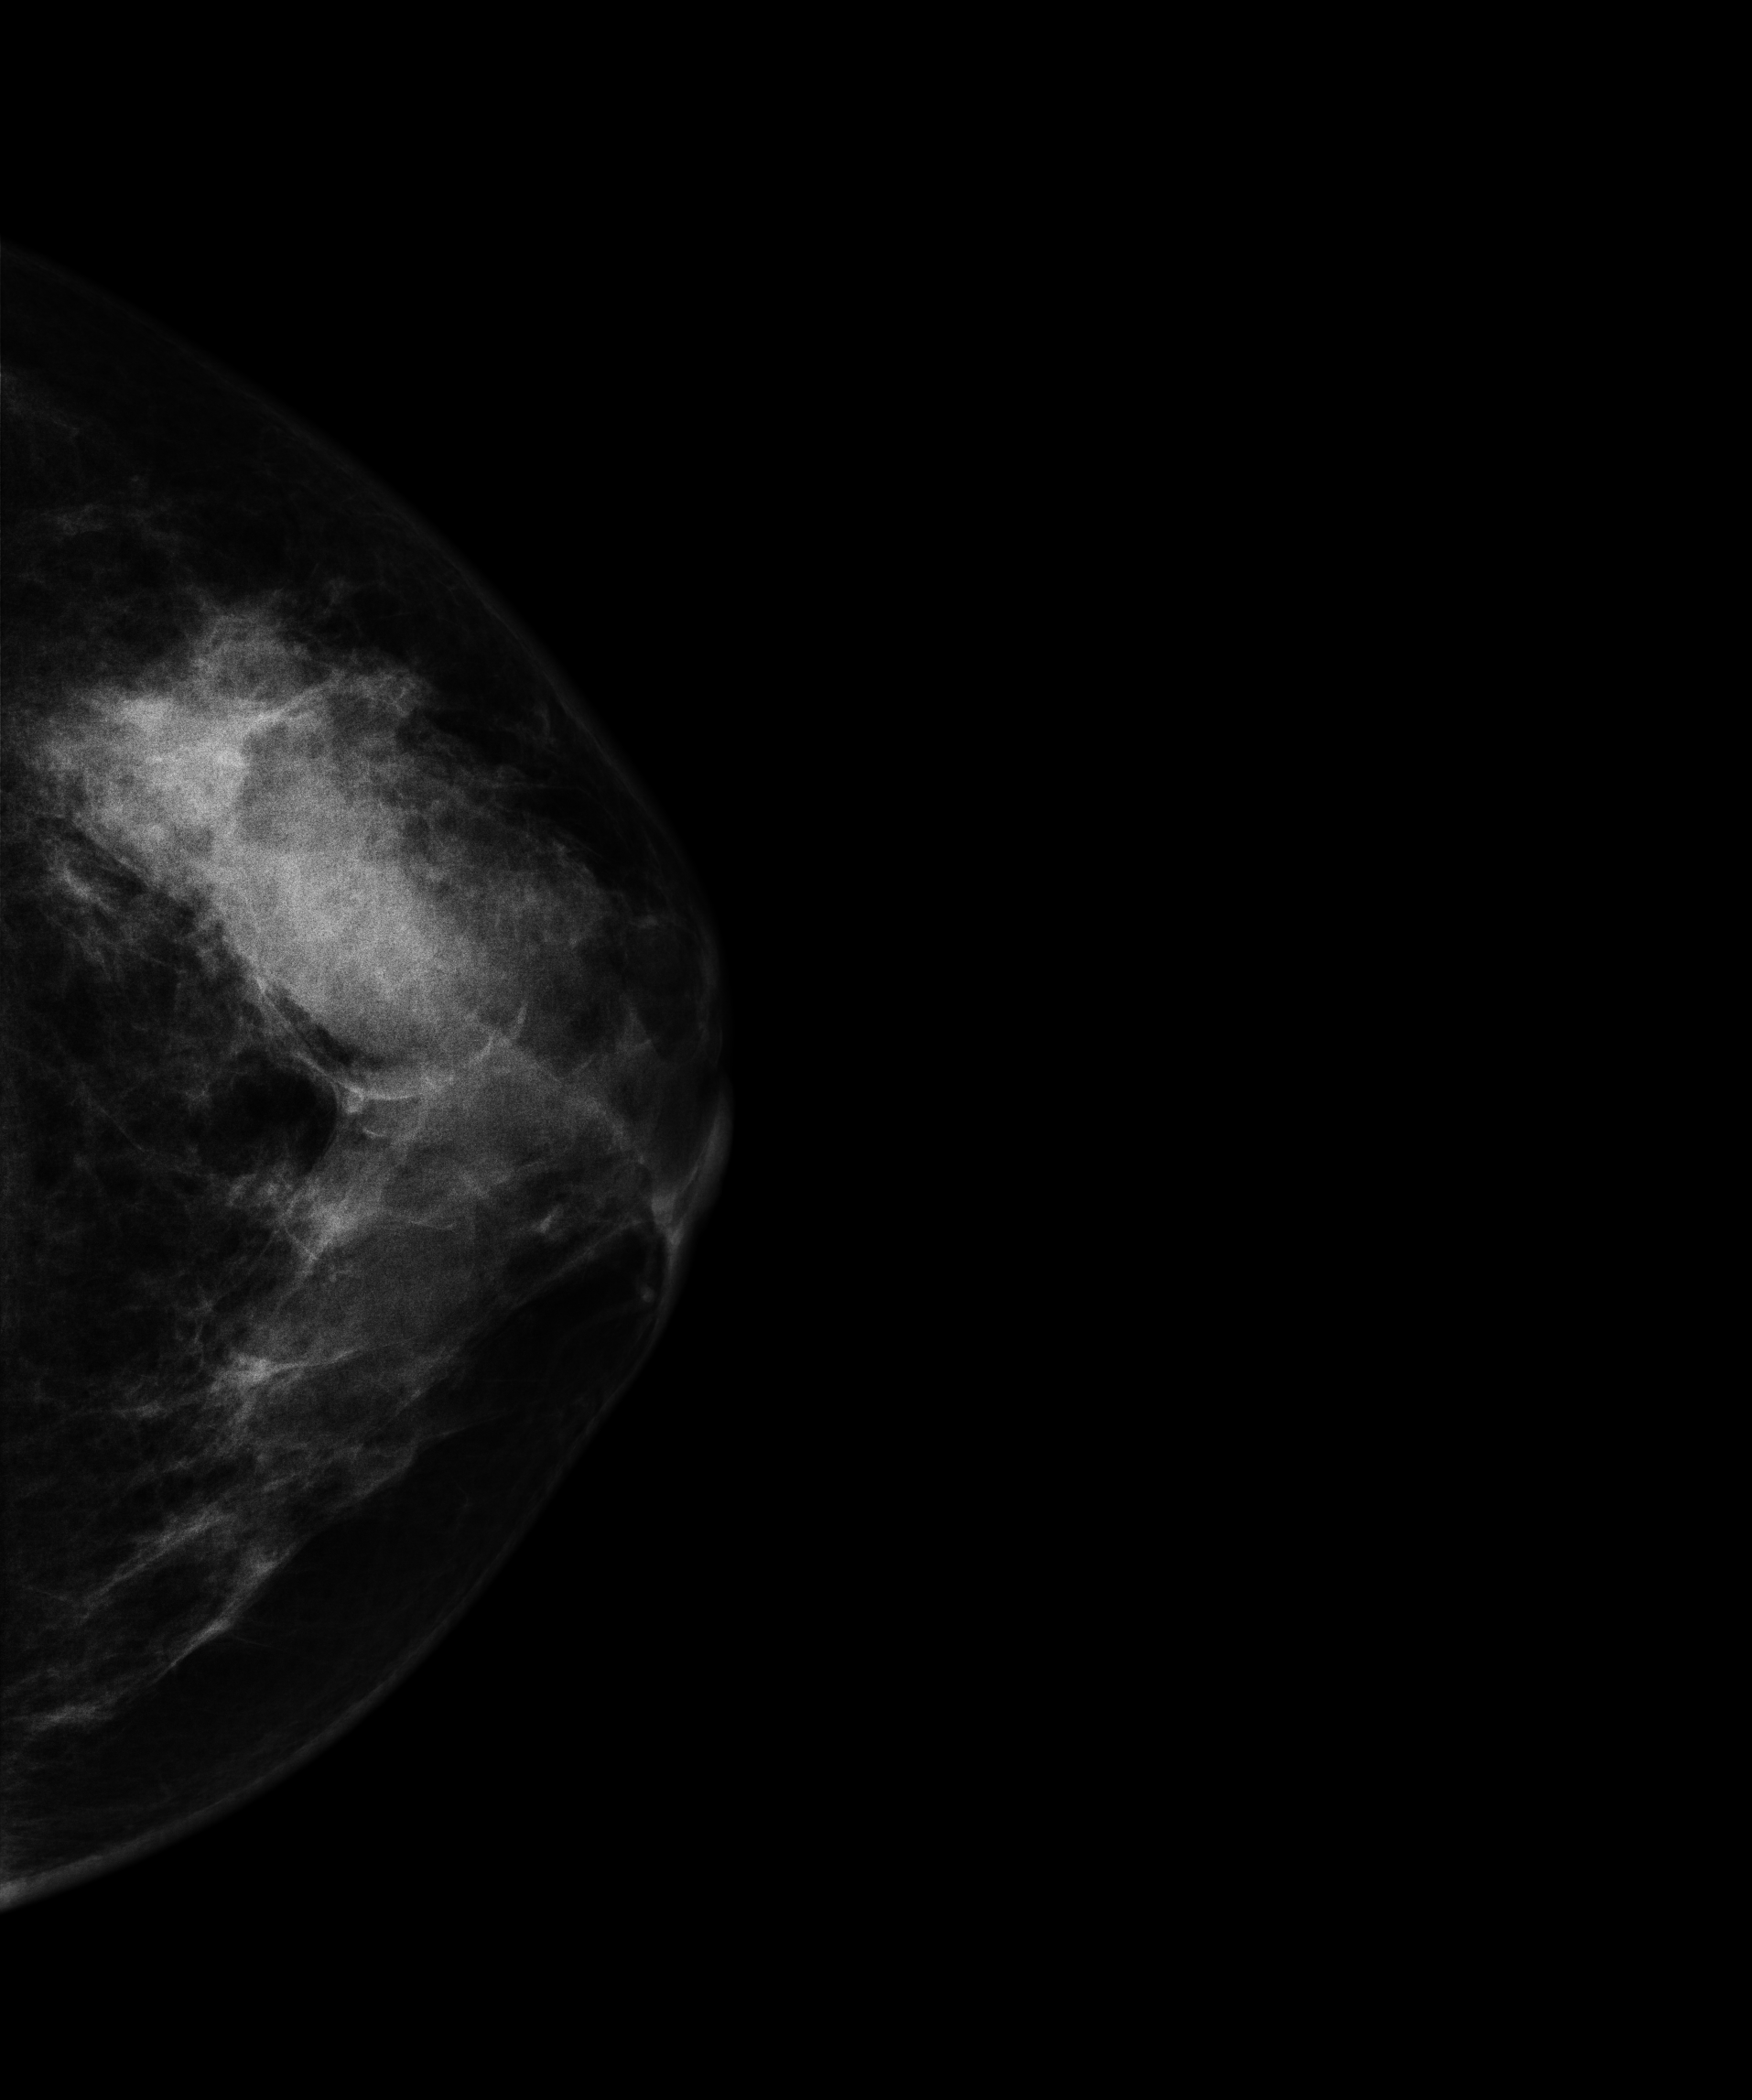
Mammogram — left CC. Patient age 38.
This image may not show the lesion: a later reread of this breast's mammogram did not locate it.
This breast has a mass, histologically confirmed benign.